CC mammogram of the left breast. 56-year-old patient.
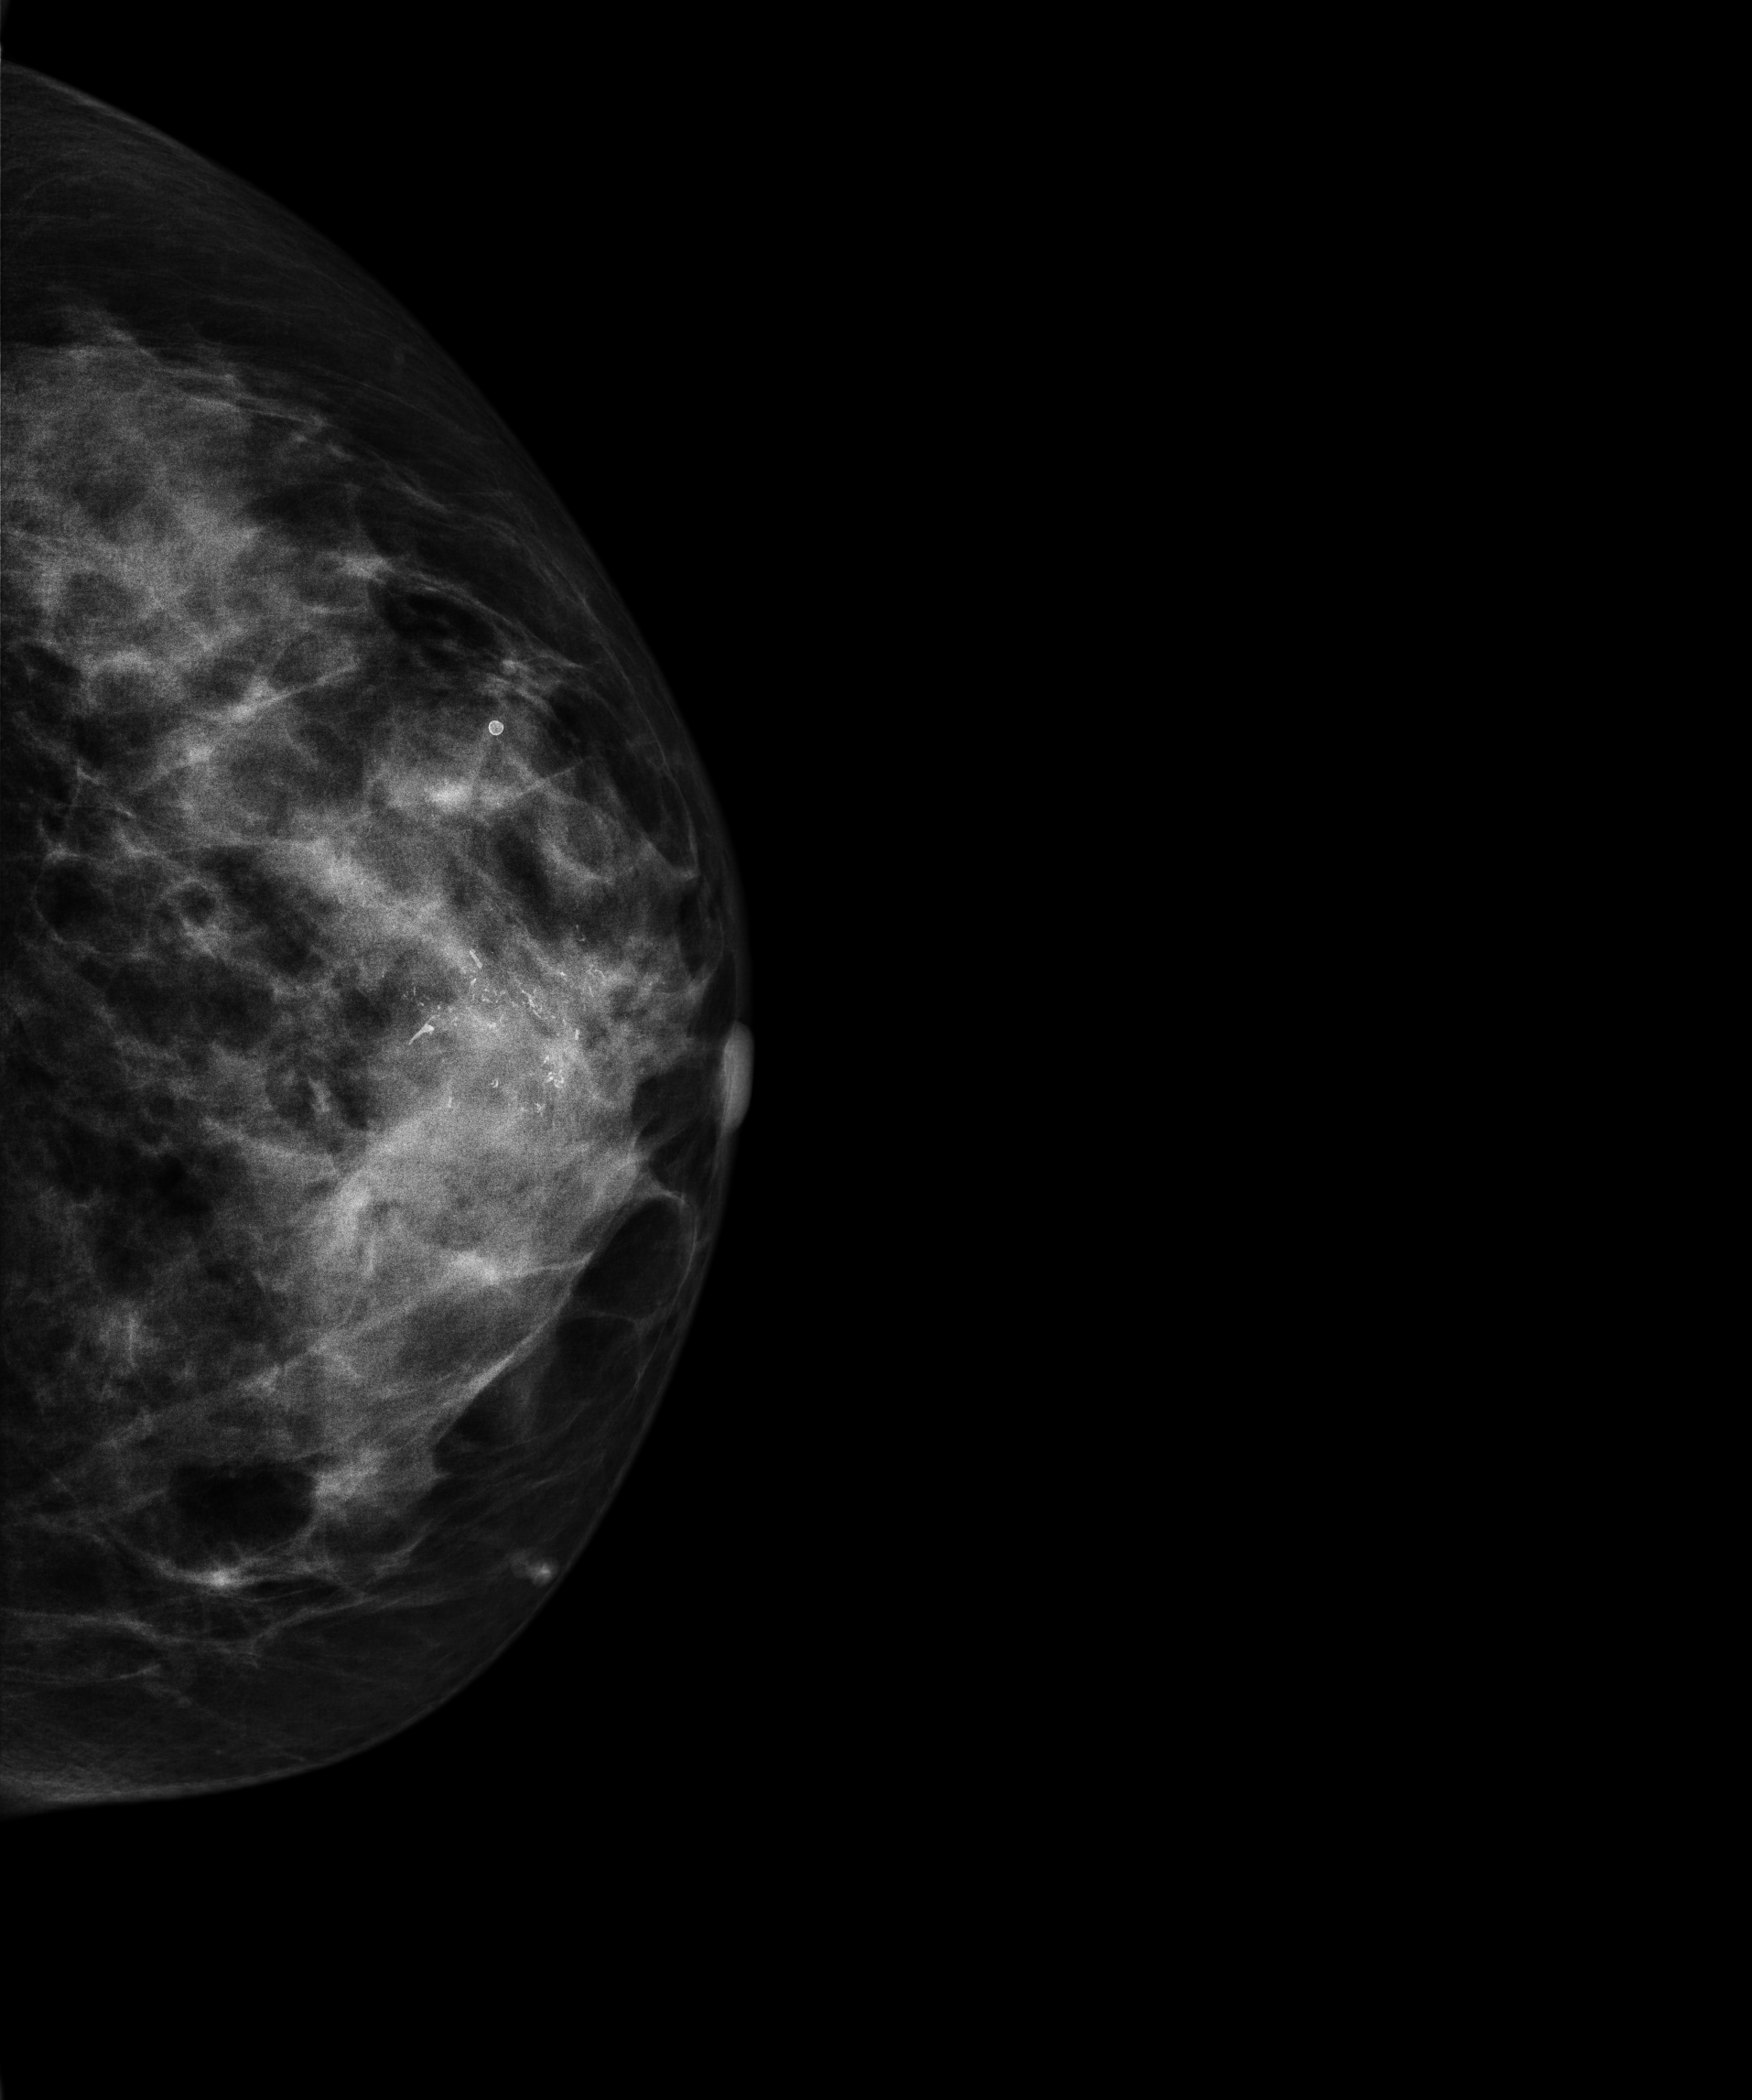
This breast has a mass and calcifications, histologically confirmed malignant. Molecular subtype: luminal A.